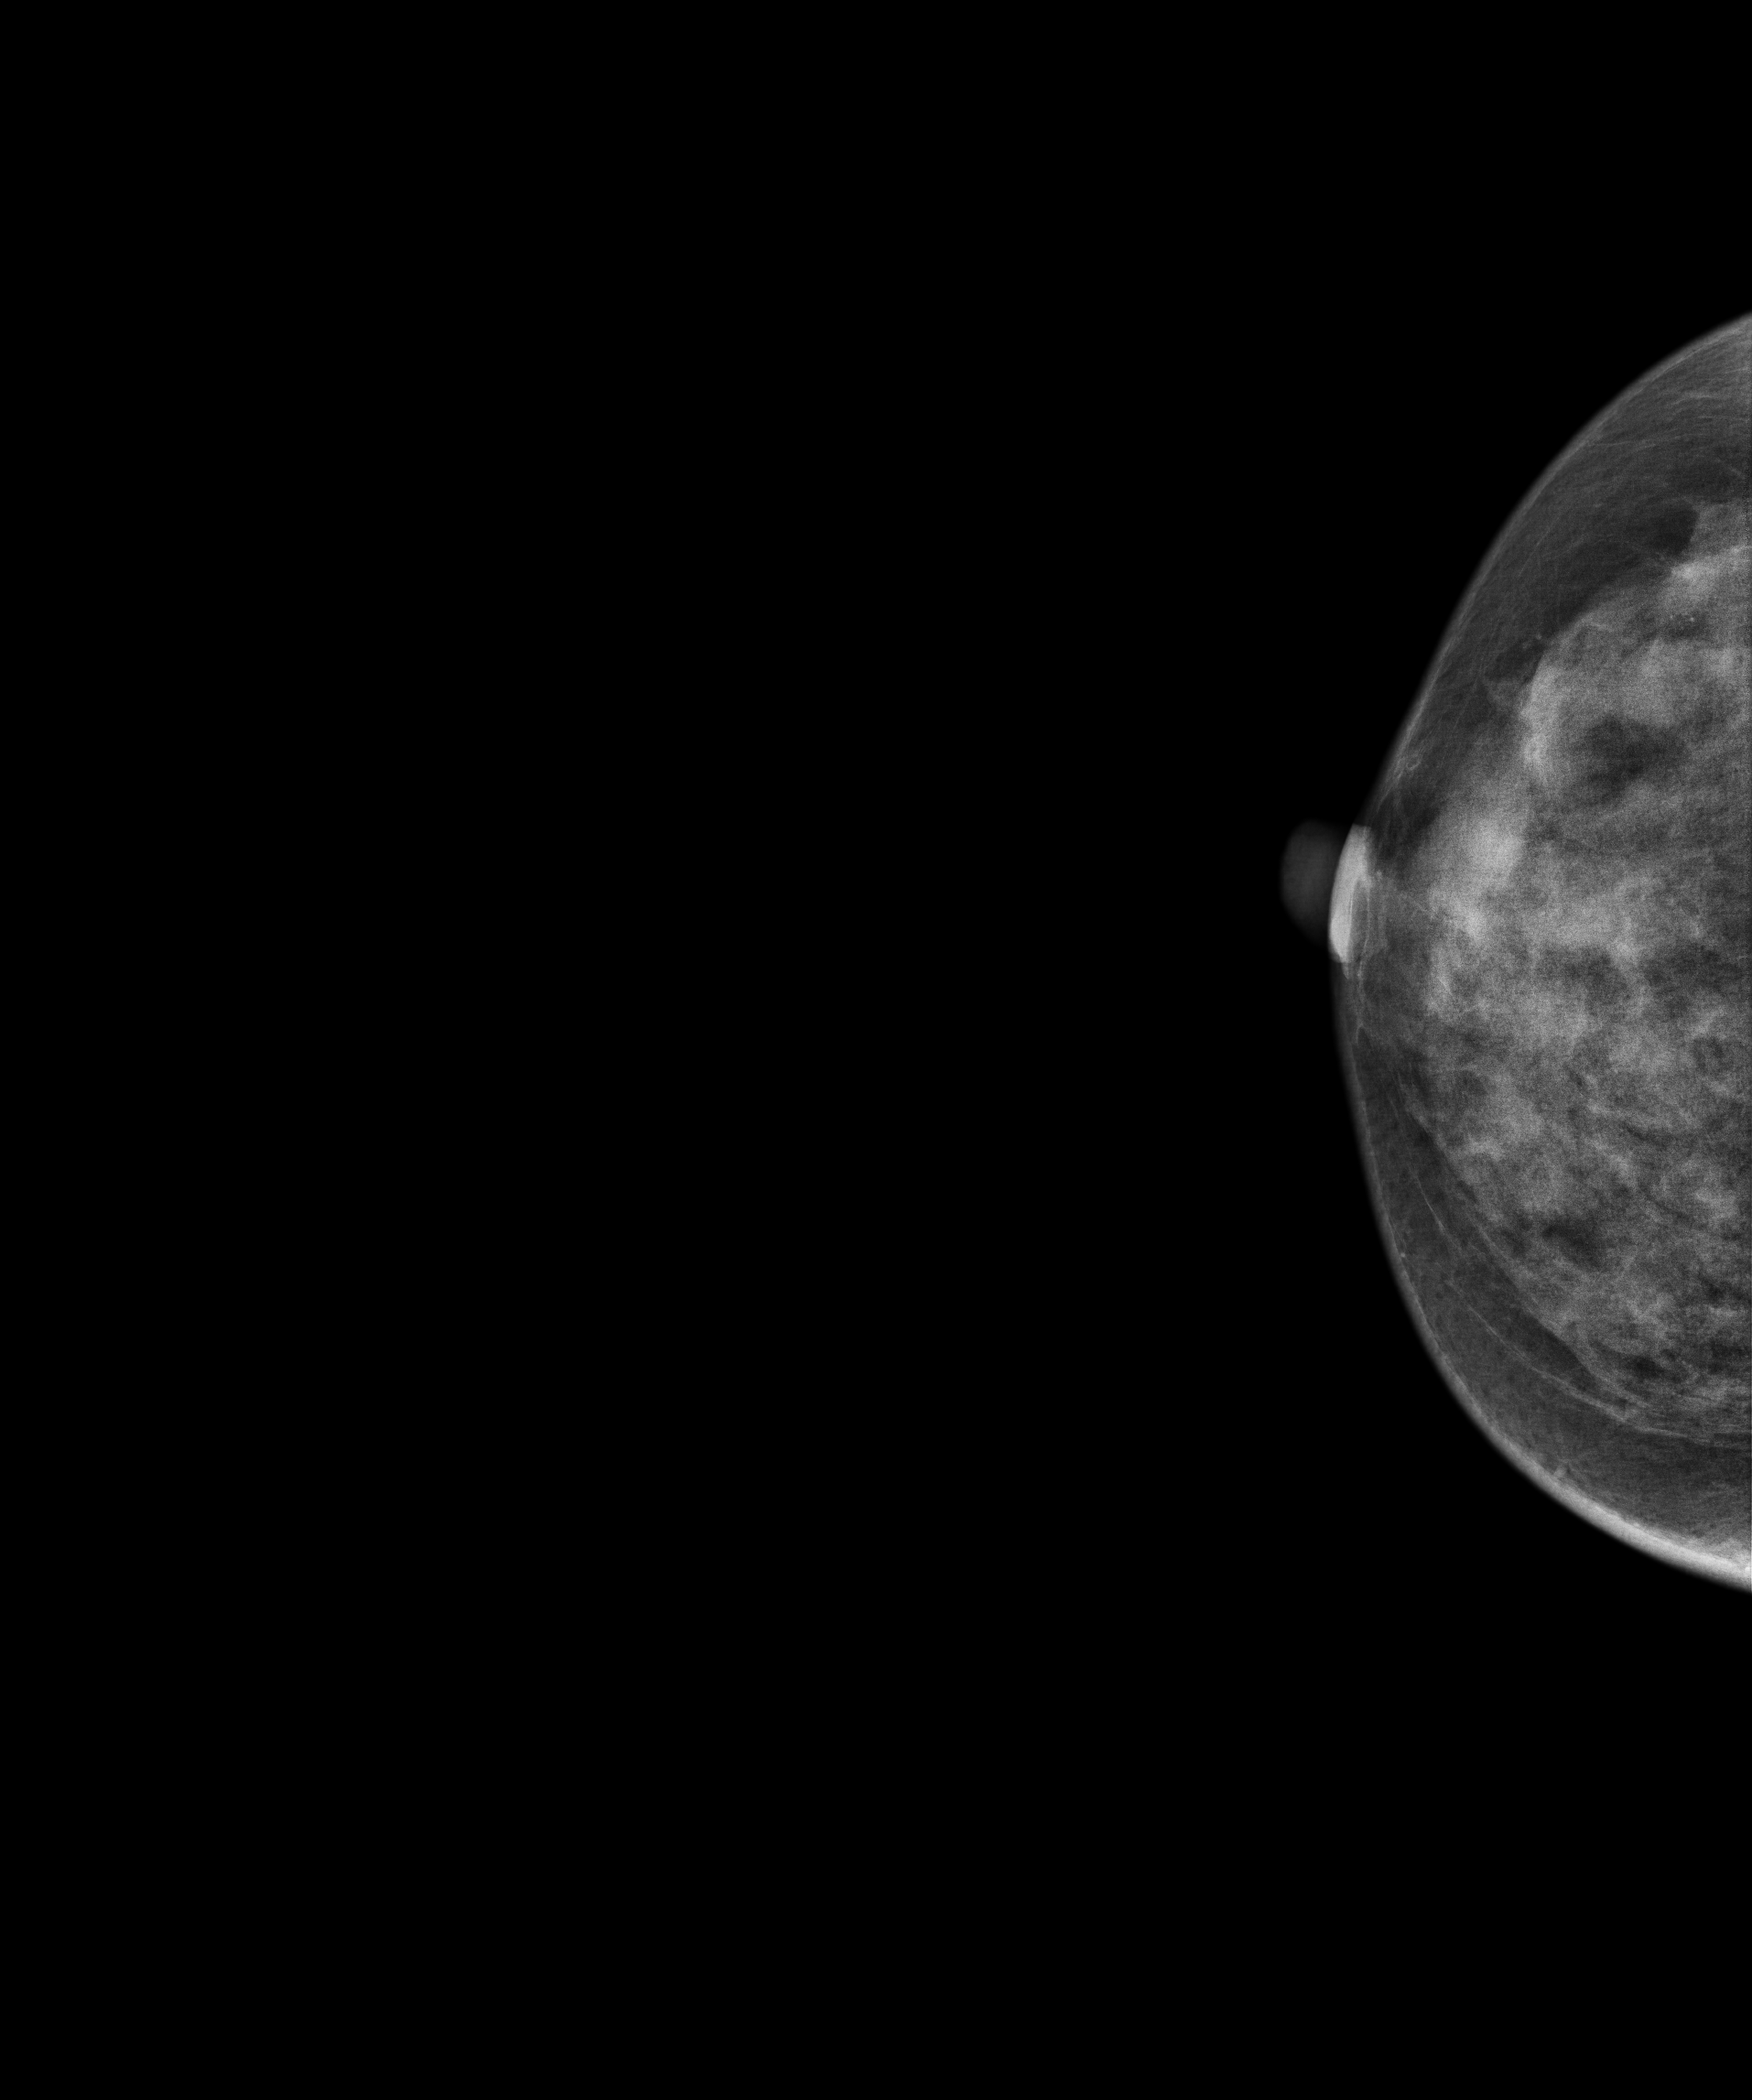
Digital mammography. Right breast, CC projection. 43 y/o patient.
This breast has a mass and calcifications, biopsy-proven malignant.